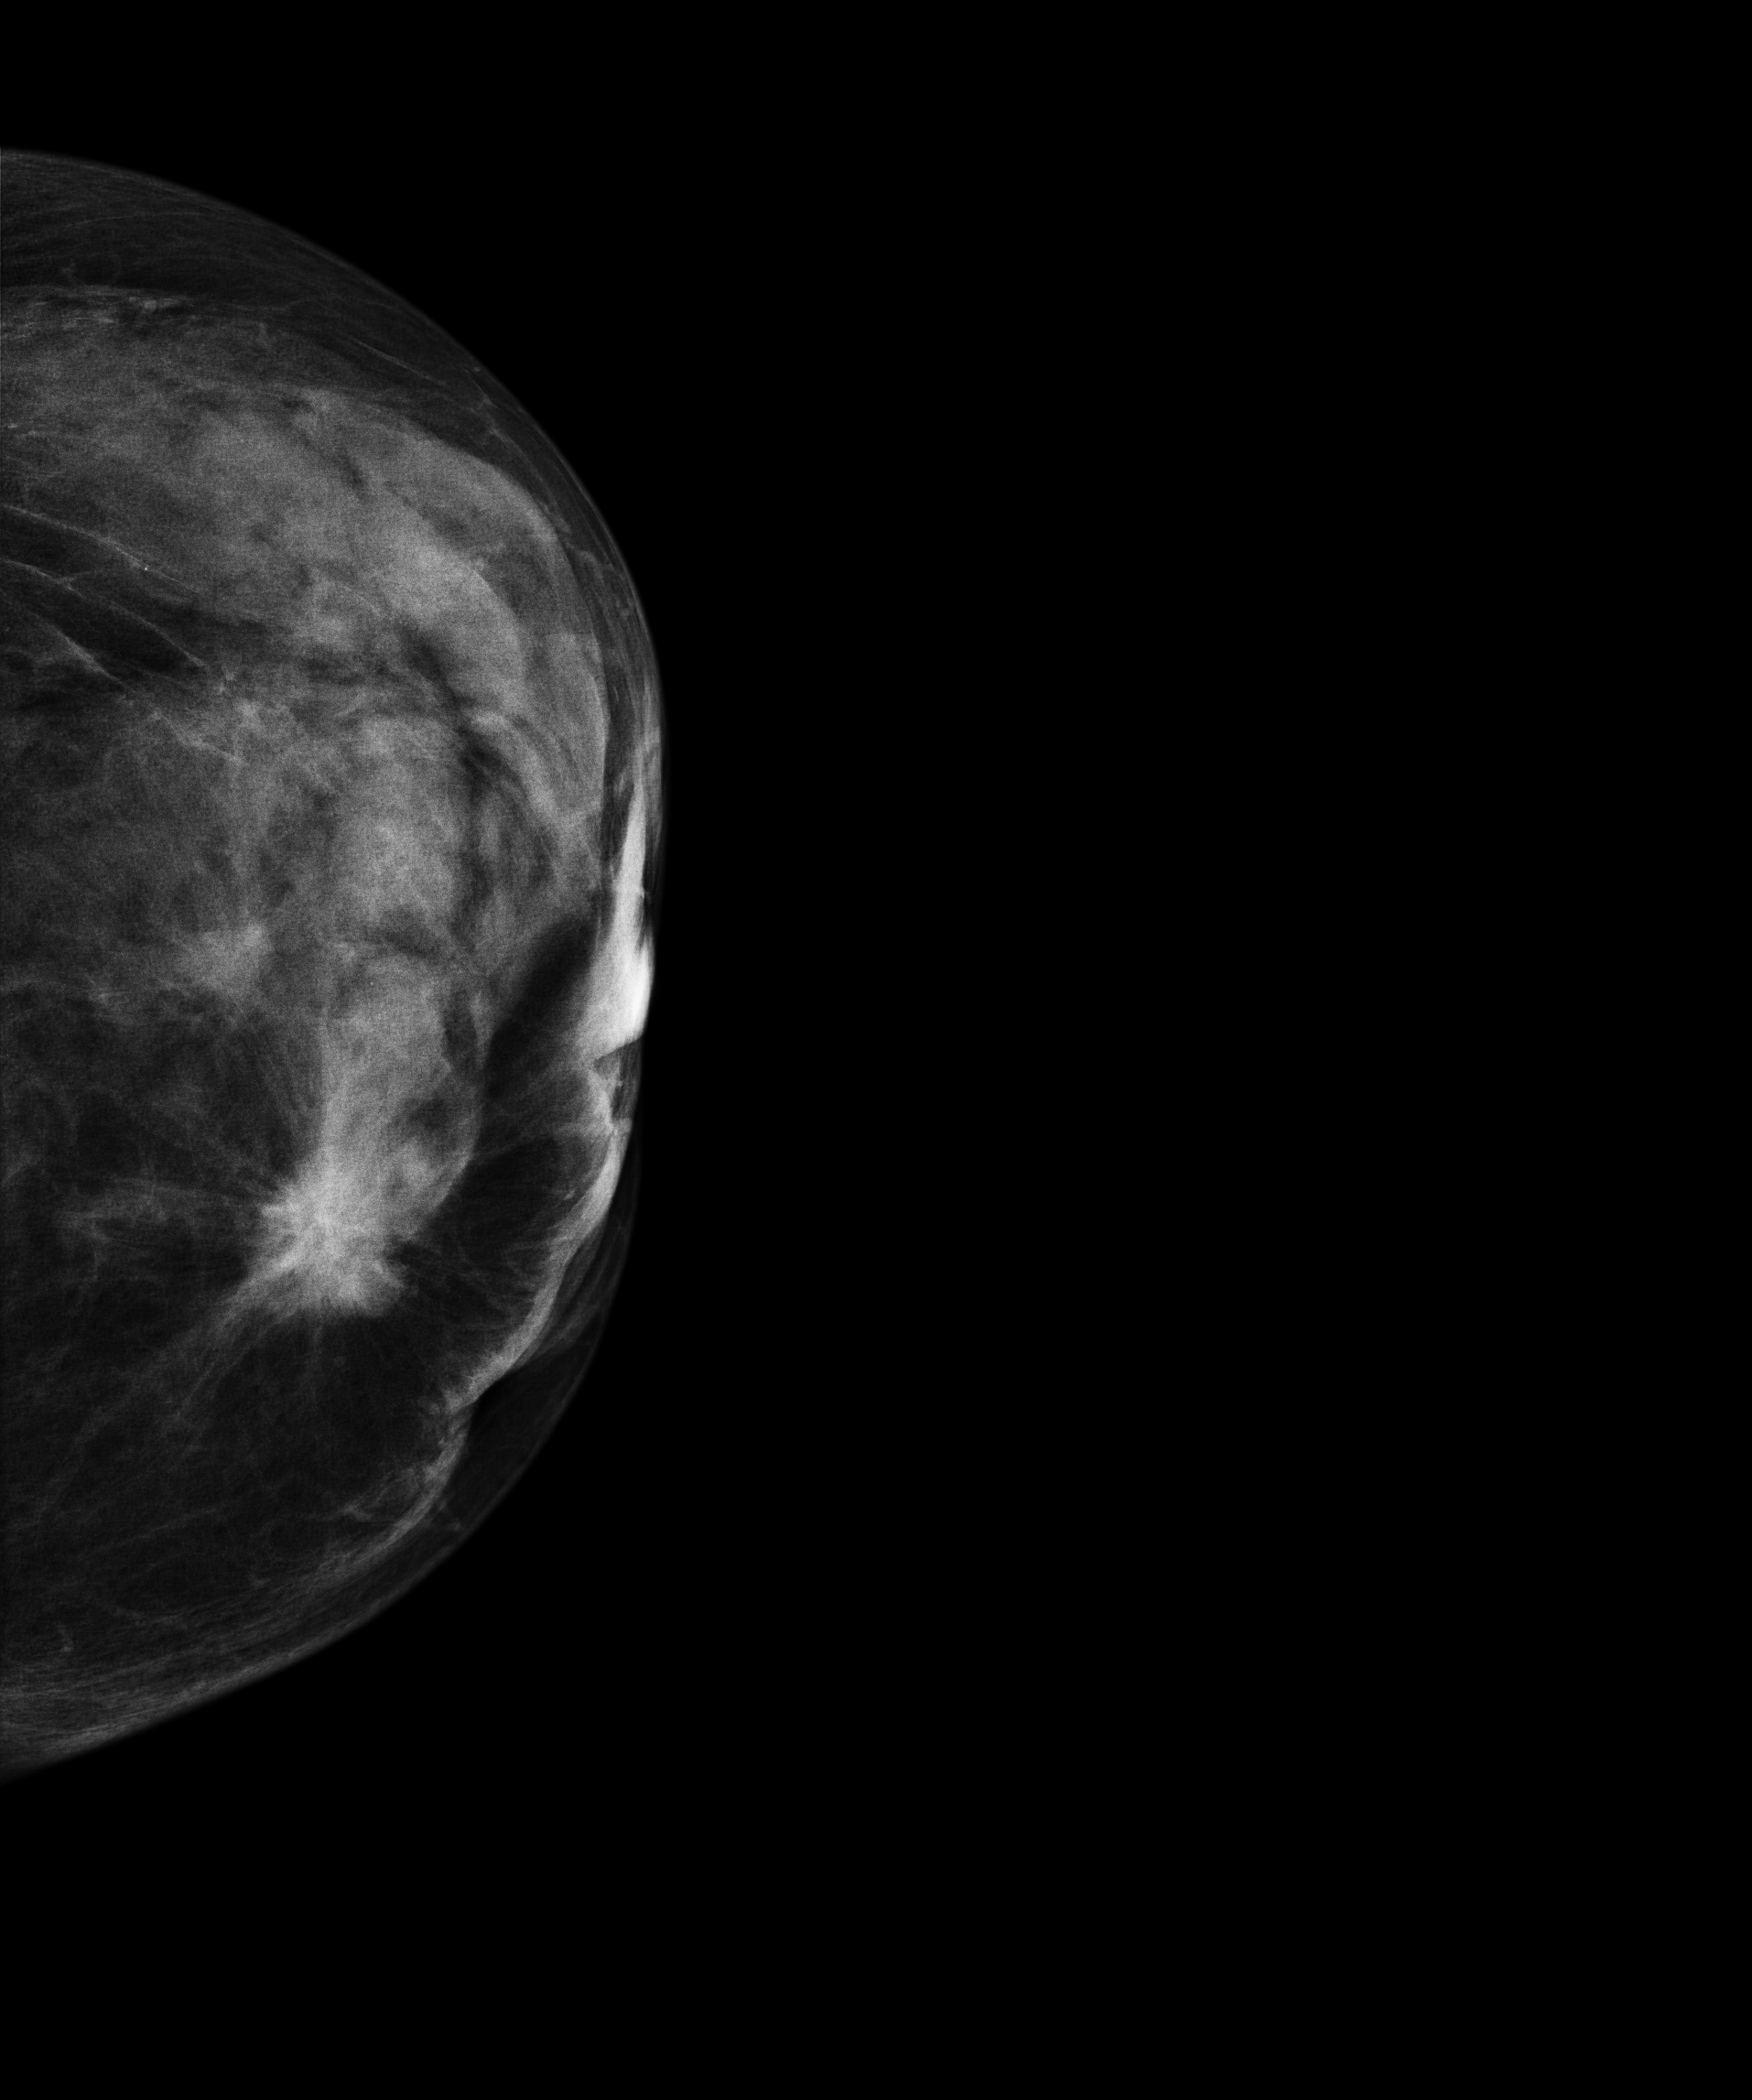
Left-breast mammogram, cranio-caudal. 56 y/o patient.
This breast has a mass, biopsy-confirmed malignant. Molecular subtype: luminal B.